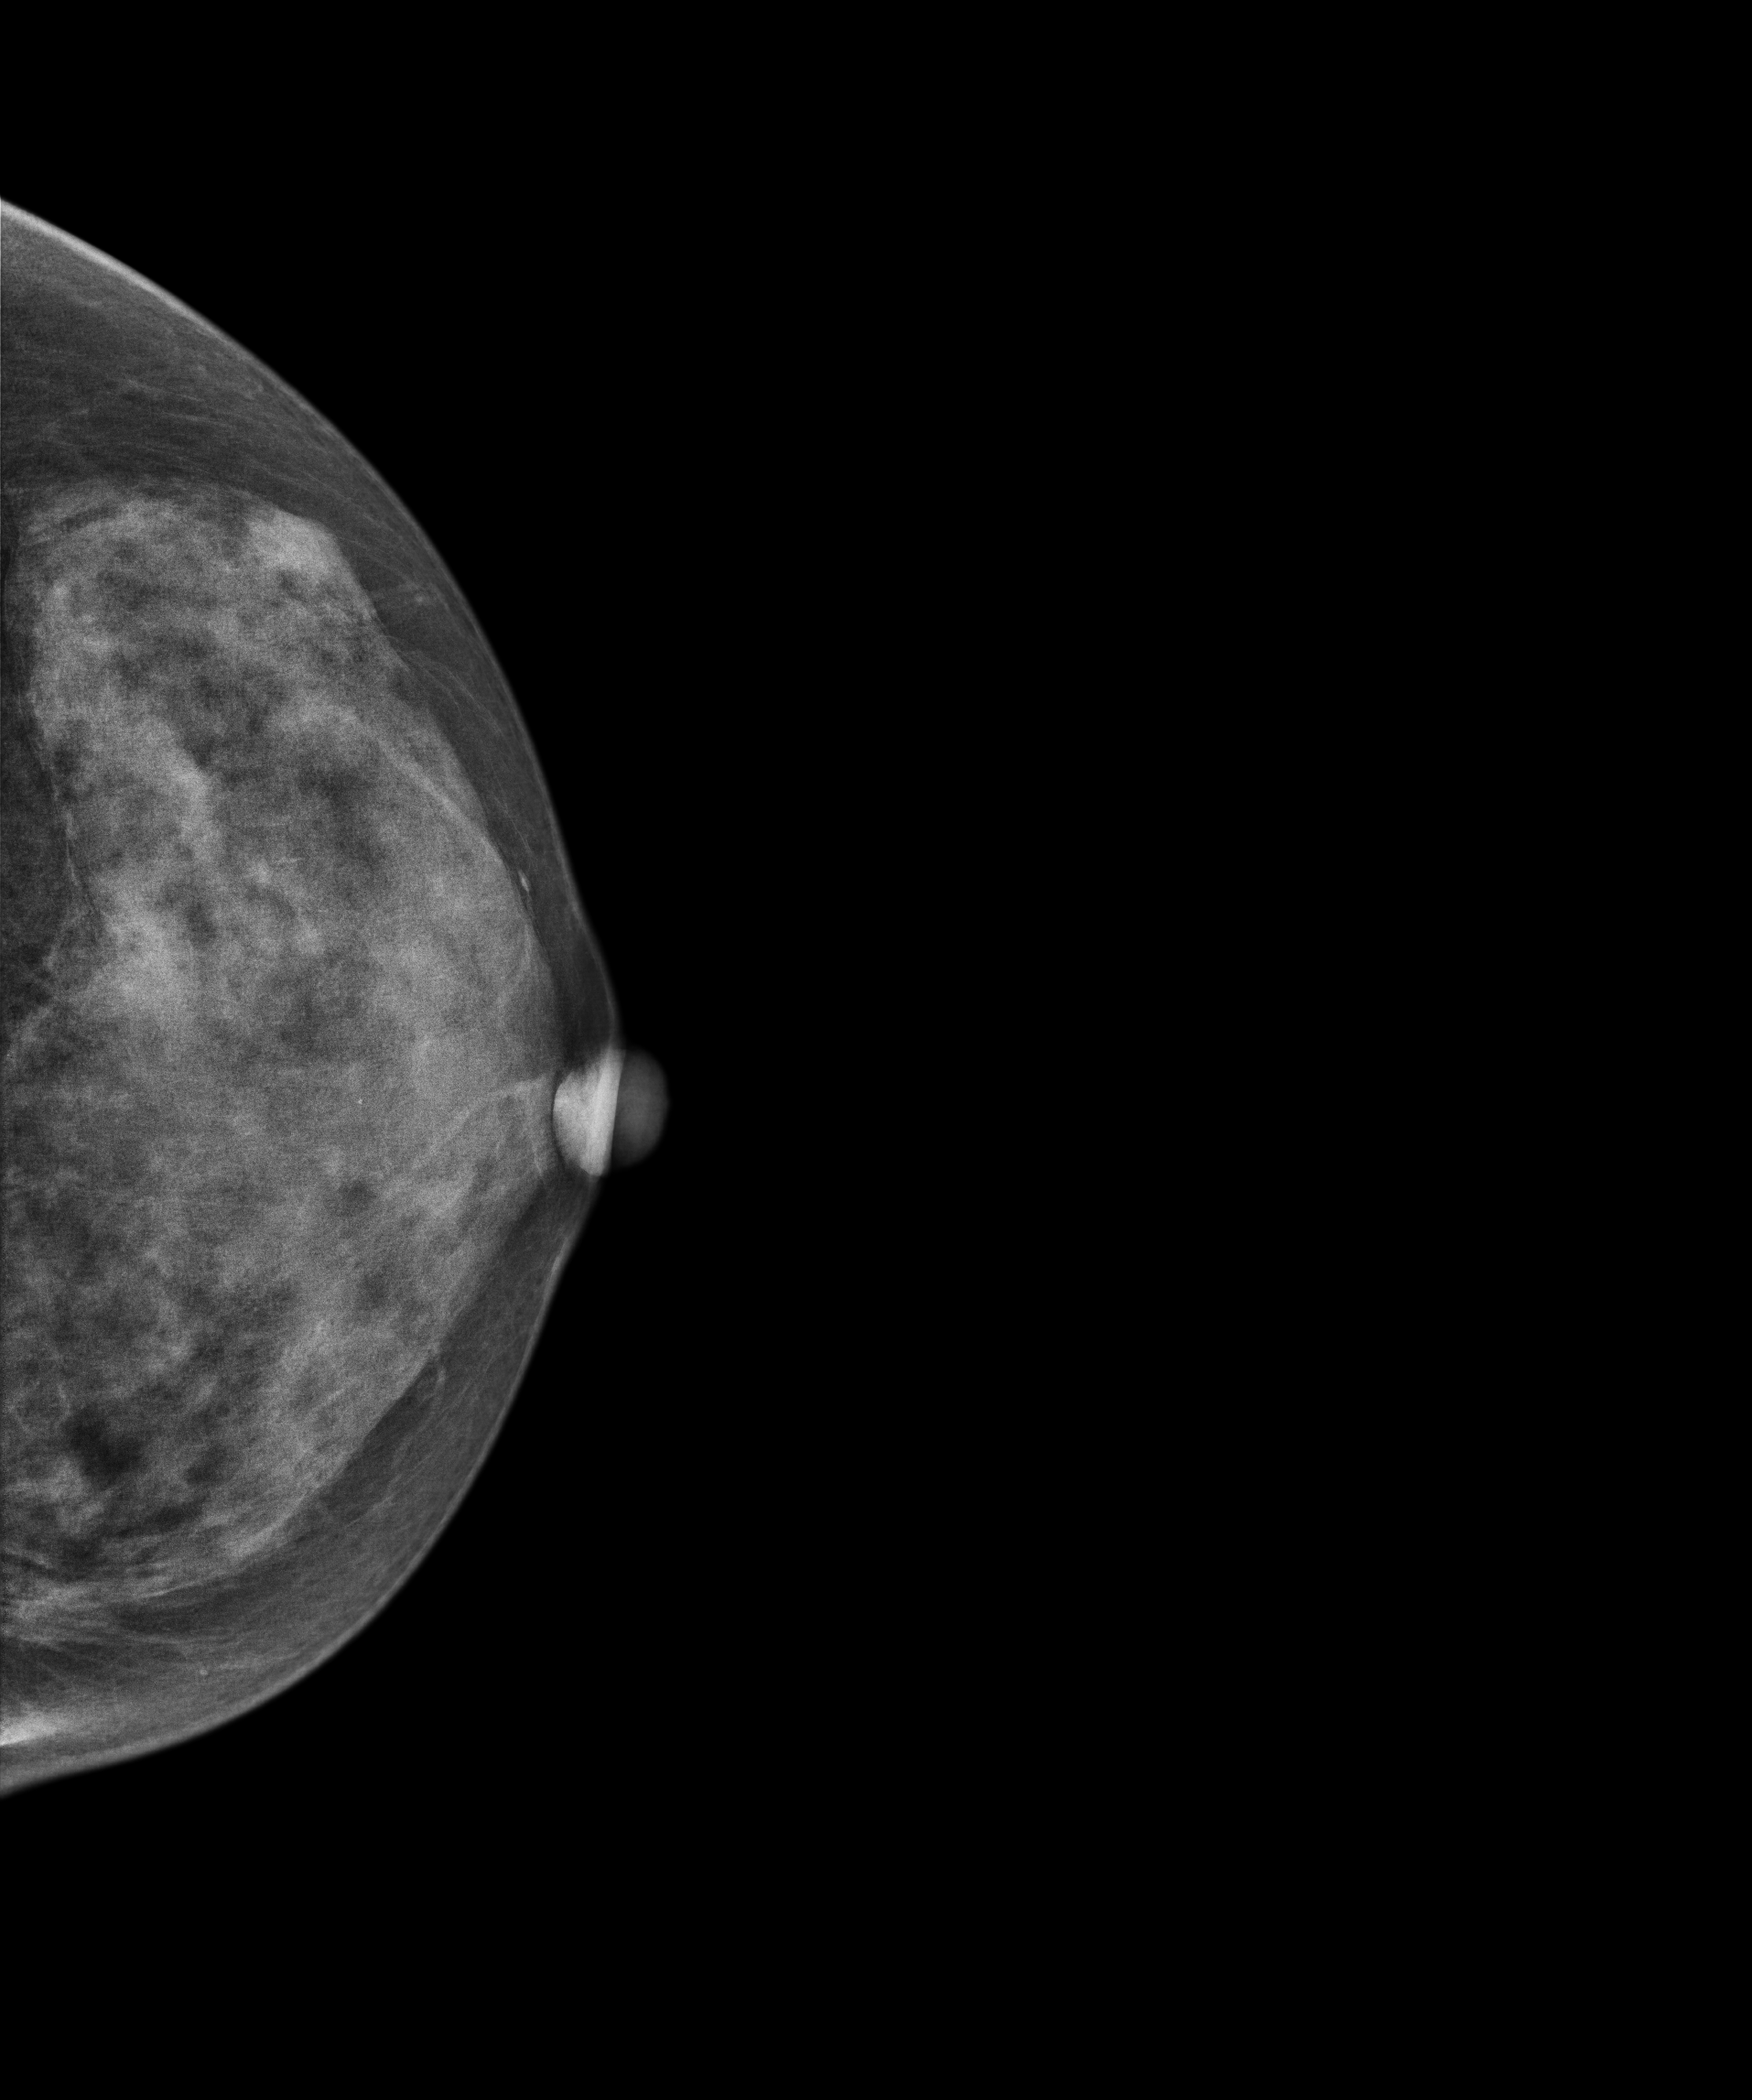
Left-breast mammogram, cranio-caudal. 33 y/o patient.
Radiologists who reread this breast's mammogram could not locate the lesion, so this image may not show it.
This breast has a mass, histologically confirmed malignant.